Mammogram — left medio-lateral oblique. 48-year-old patient.
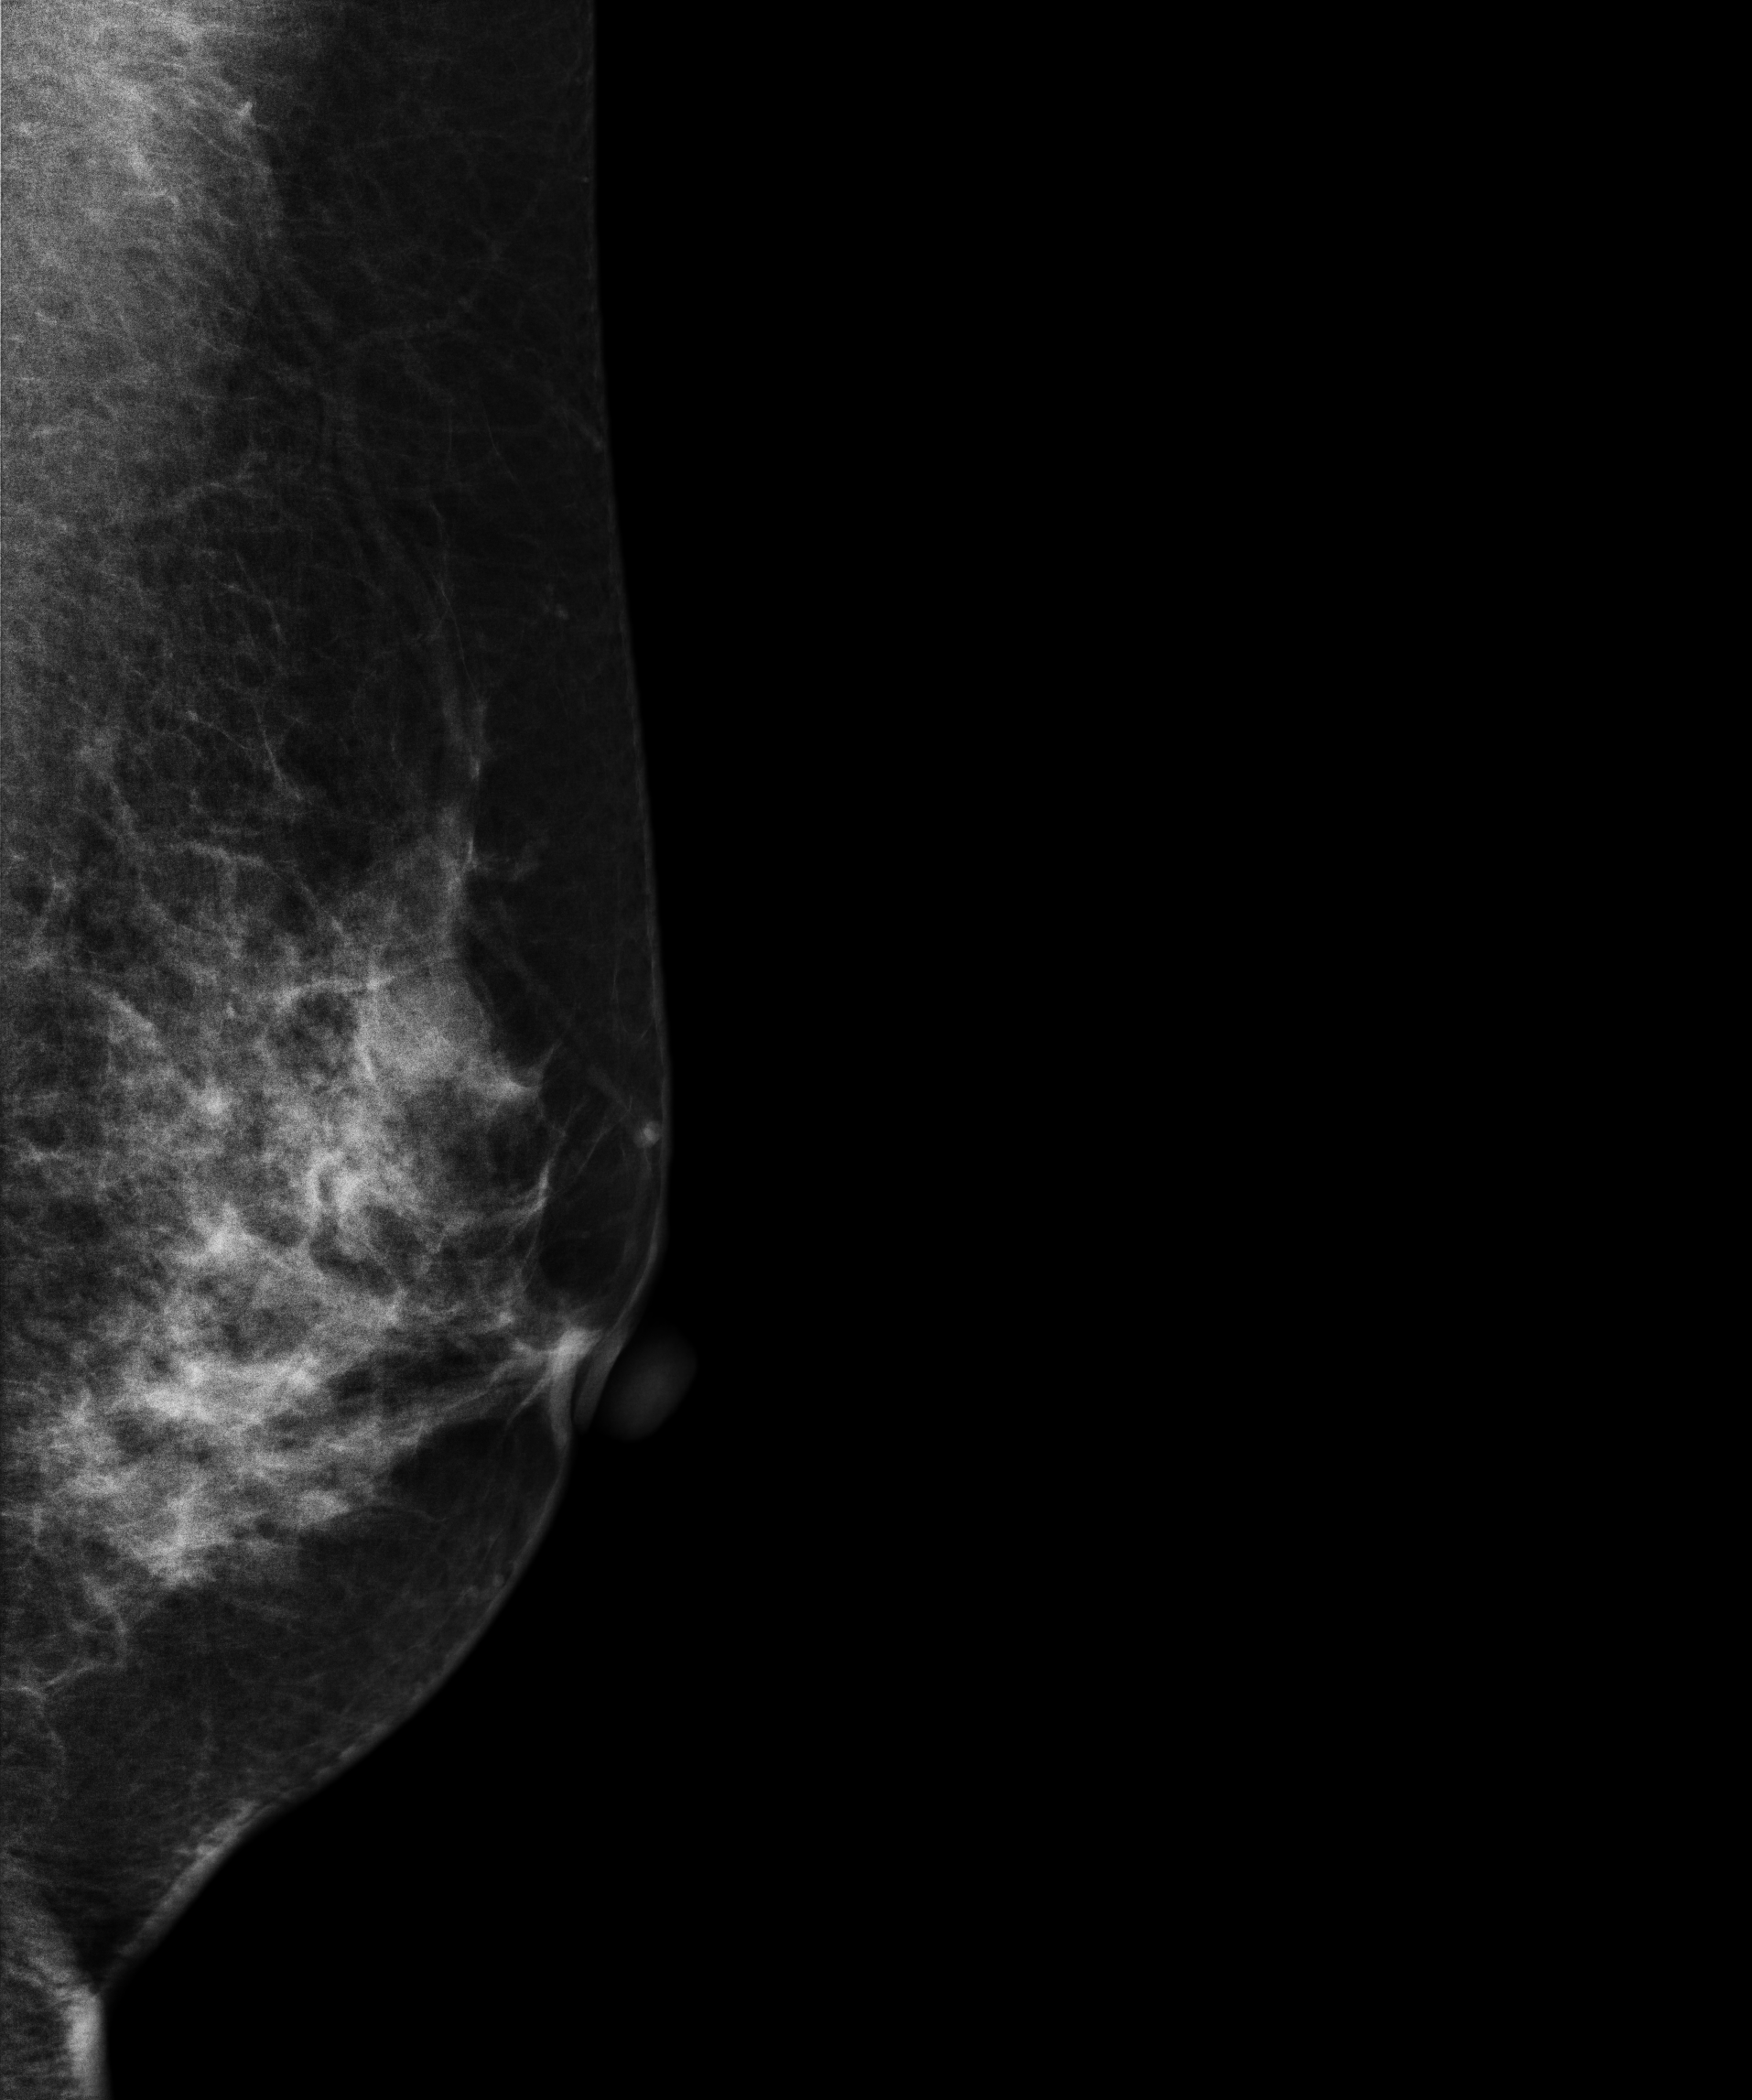
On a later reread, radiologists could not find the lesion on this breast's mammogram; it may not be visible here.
This breast has a mass, biopsy-confirmed benign.